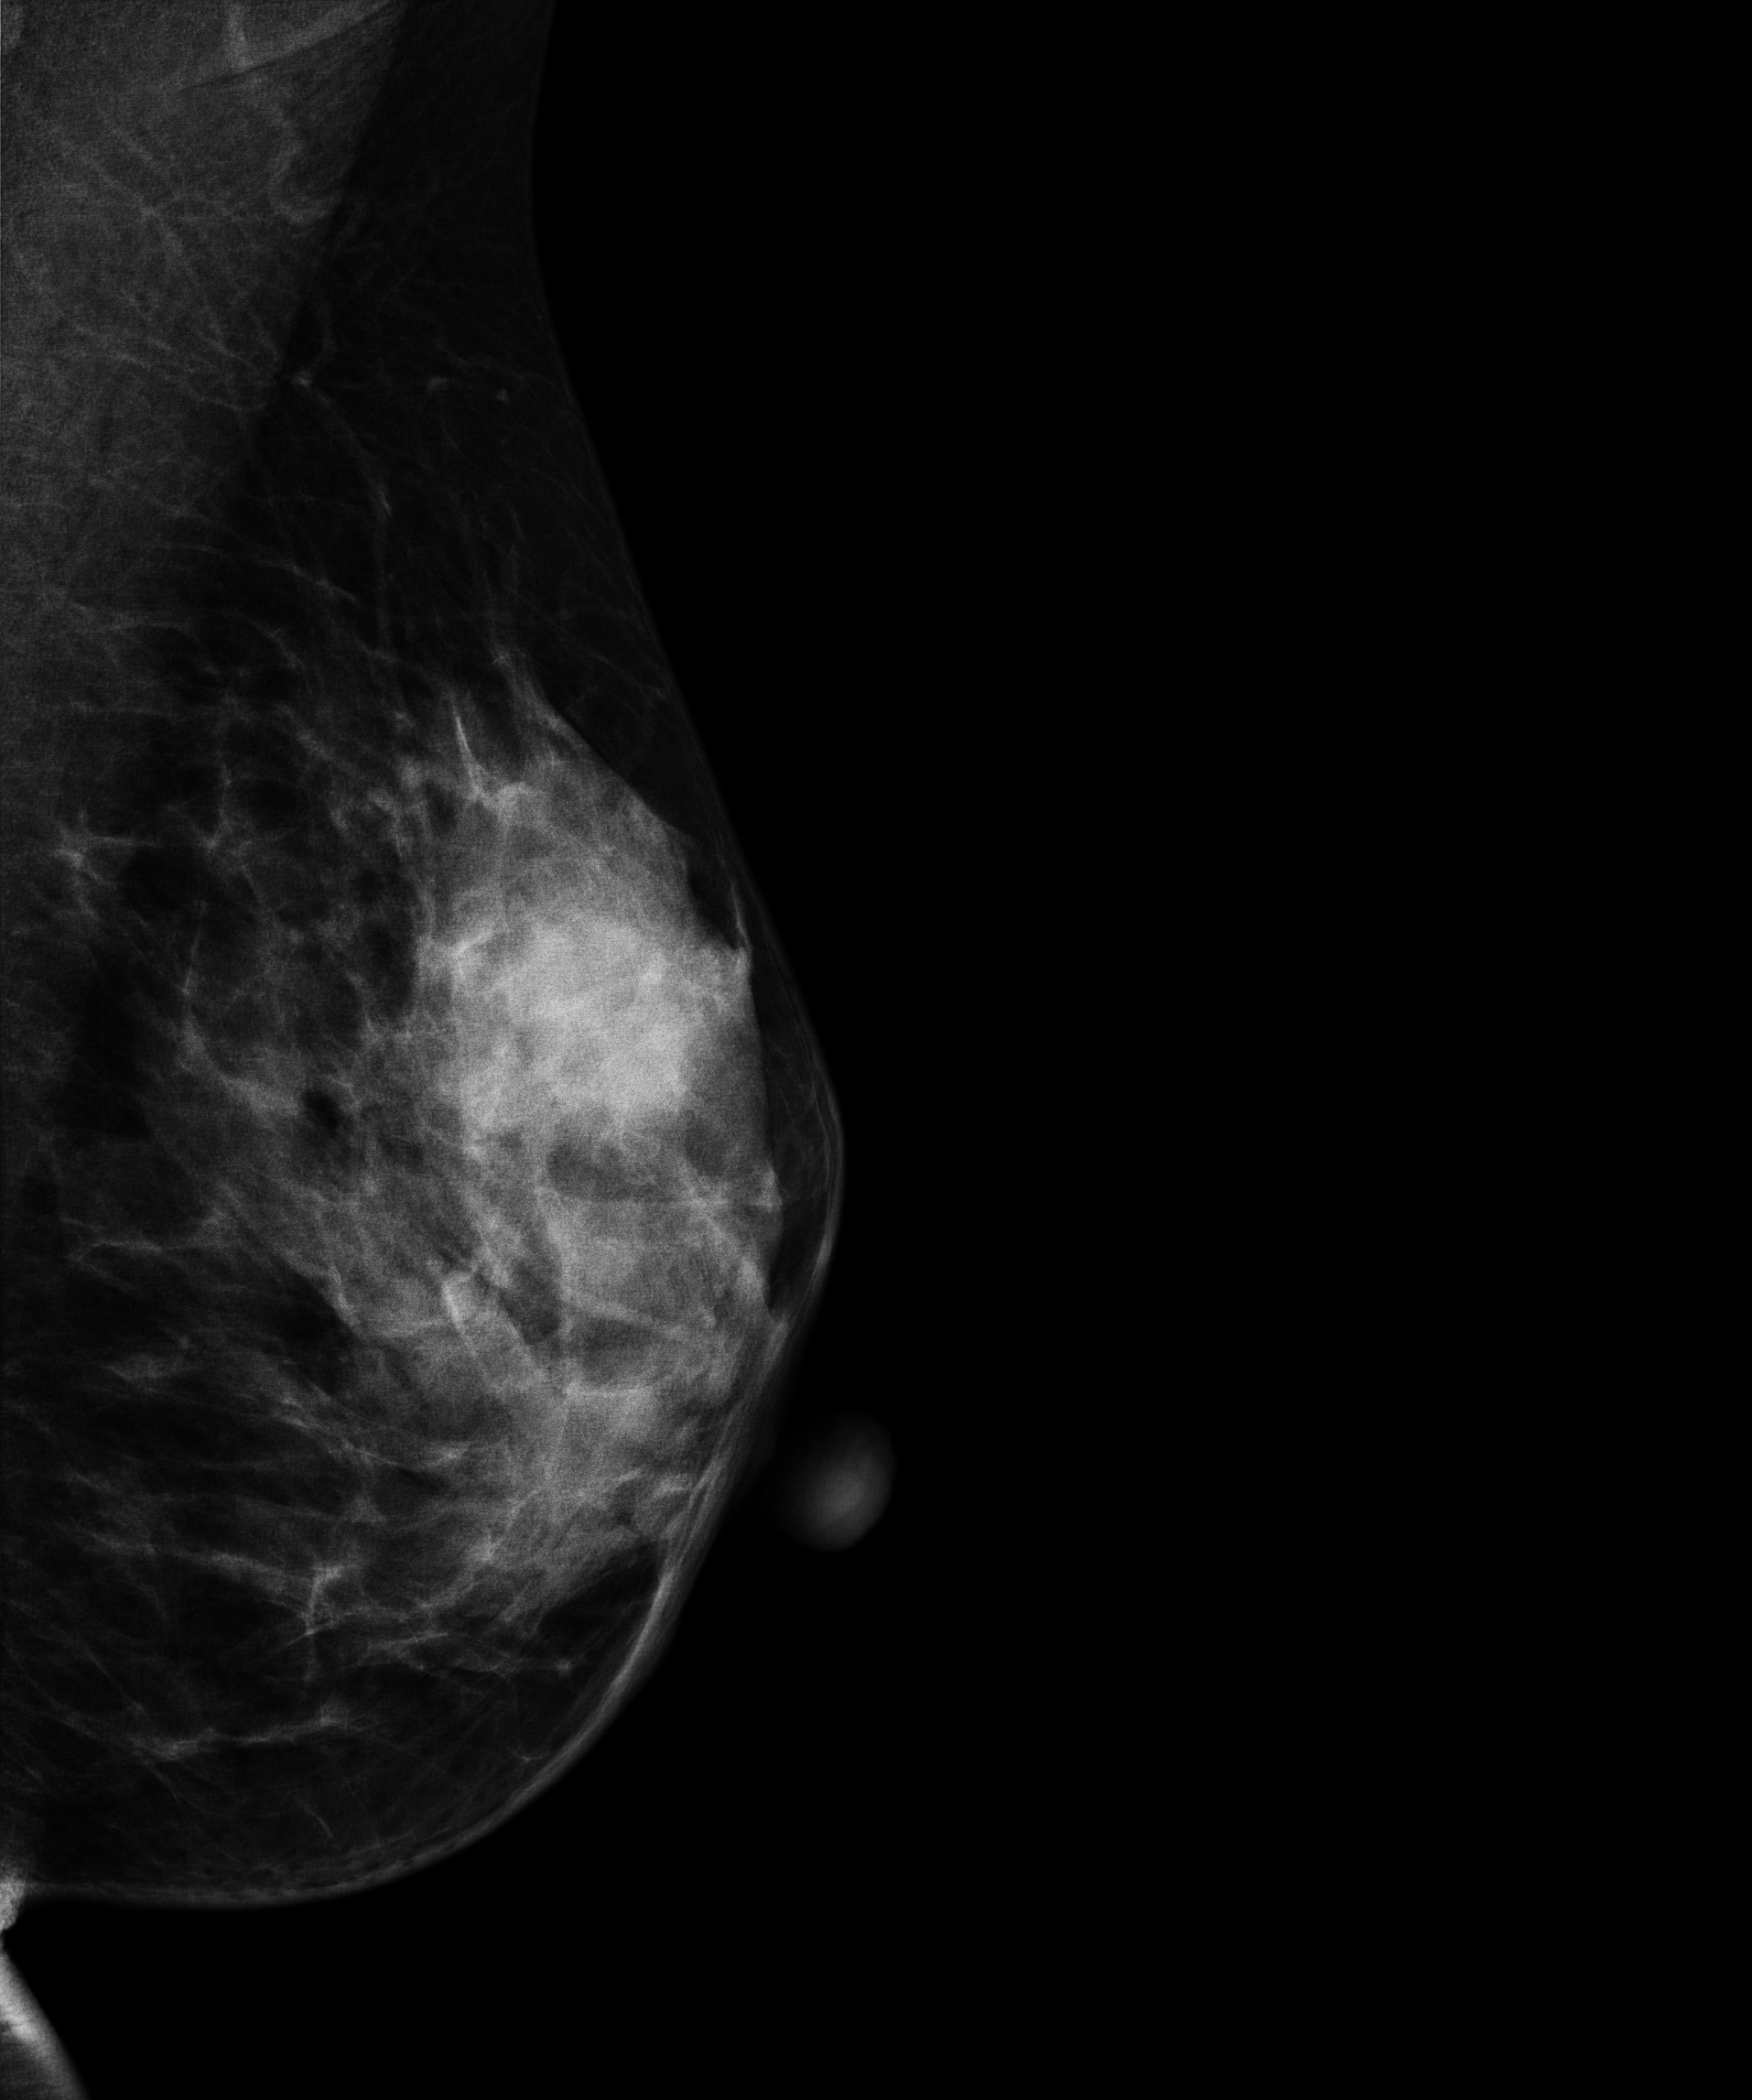
MLO mammogram of the left breast. Patient age 41.
This breast has a mass, biopsy-proven malignant. Molecular subtype: luminal B.